Cranio-caudal mammogram of the left breast. 35 y/o patient.
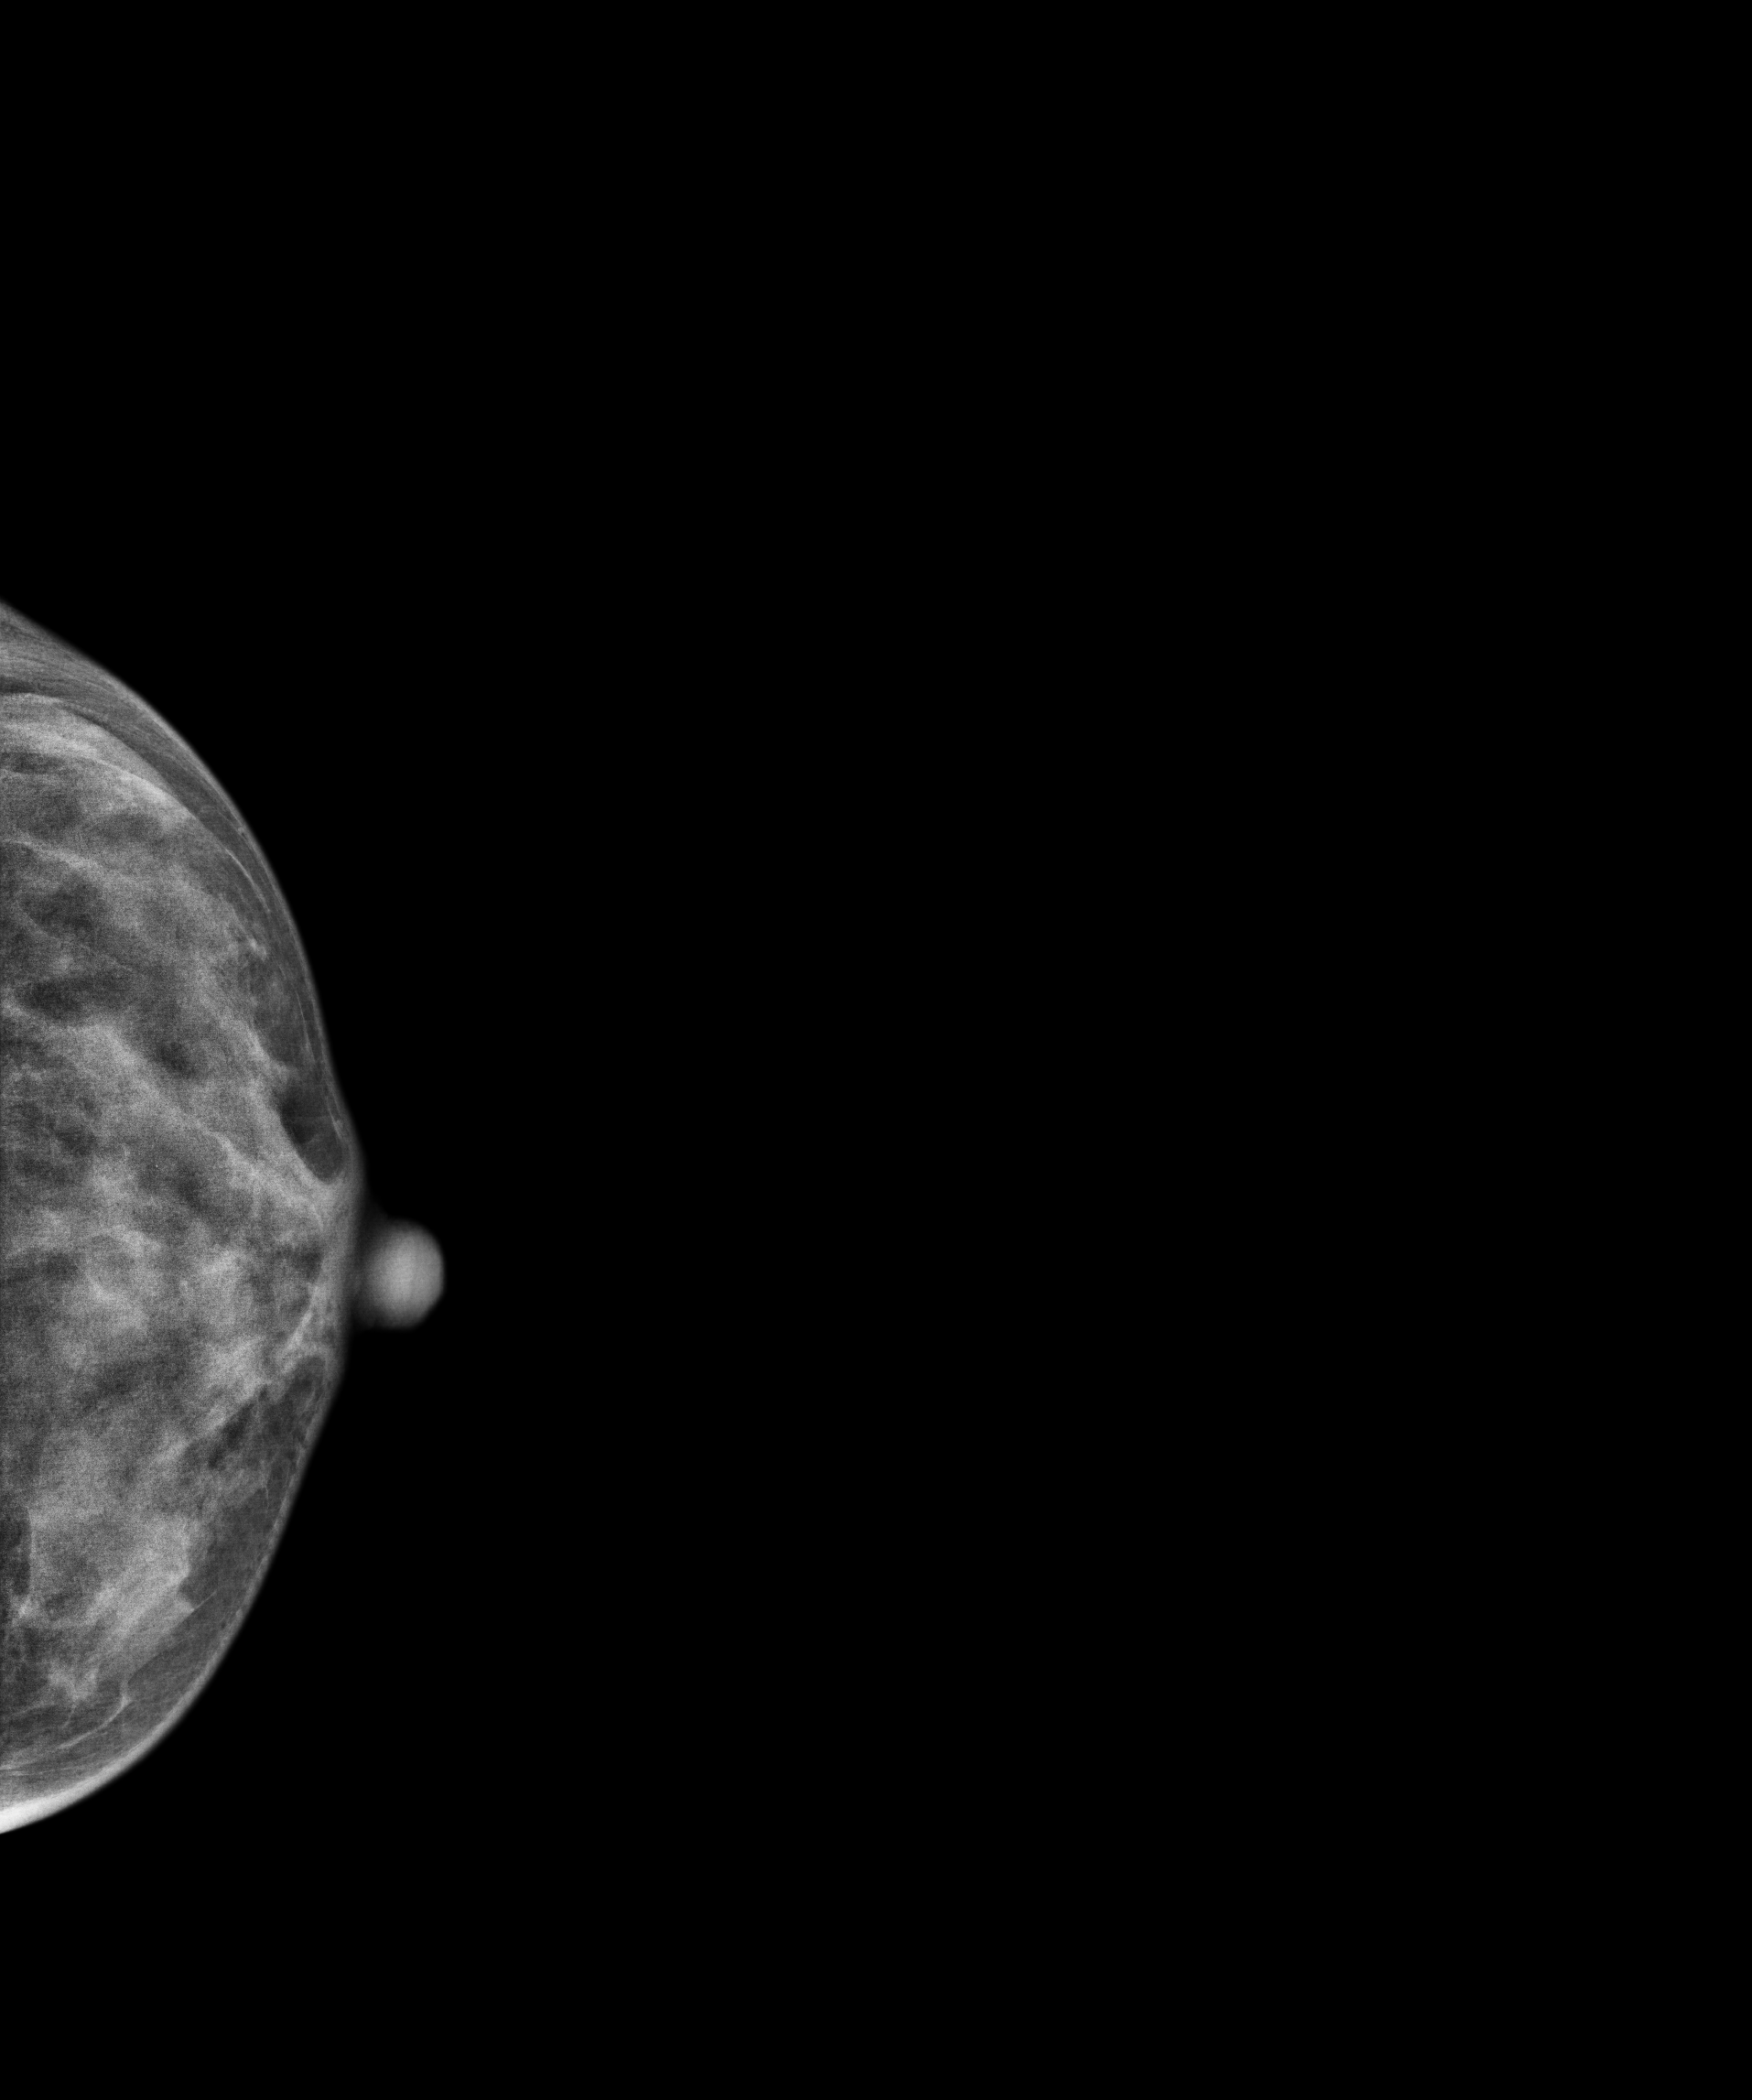
Contralateral breast — no documented abnormality on this side.